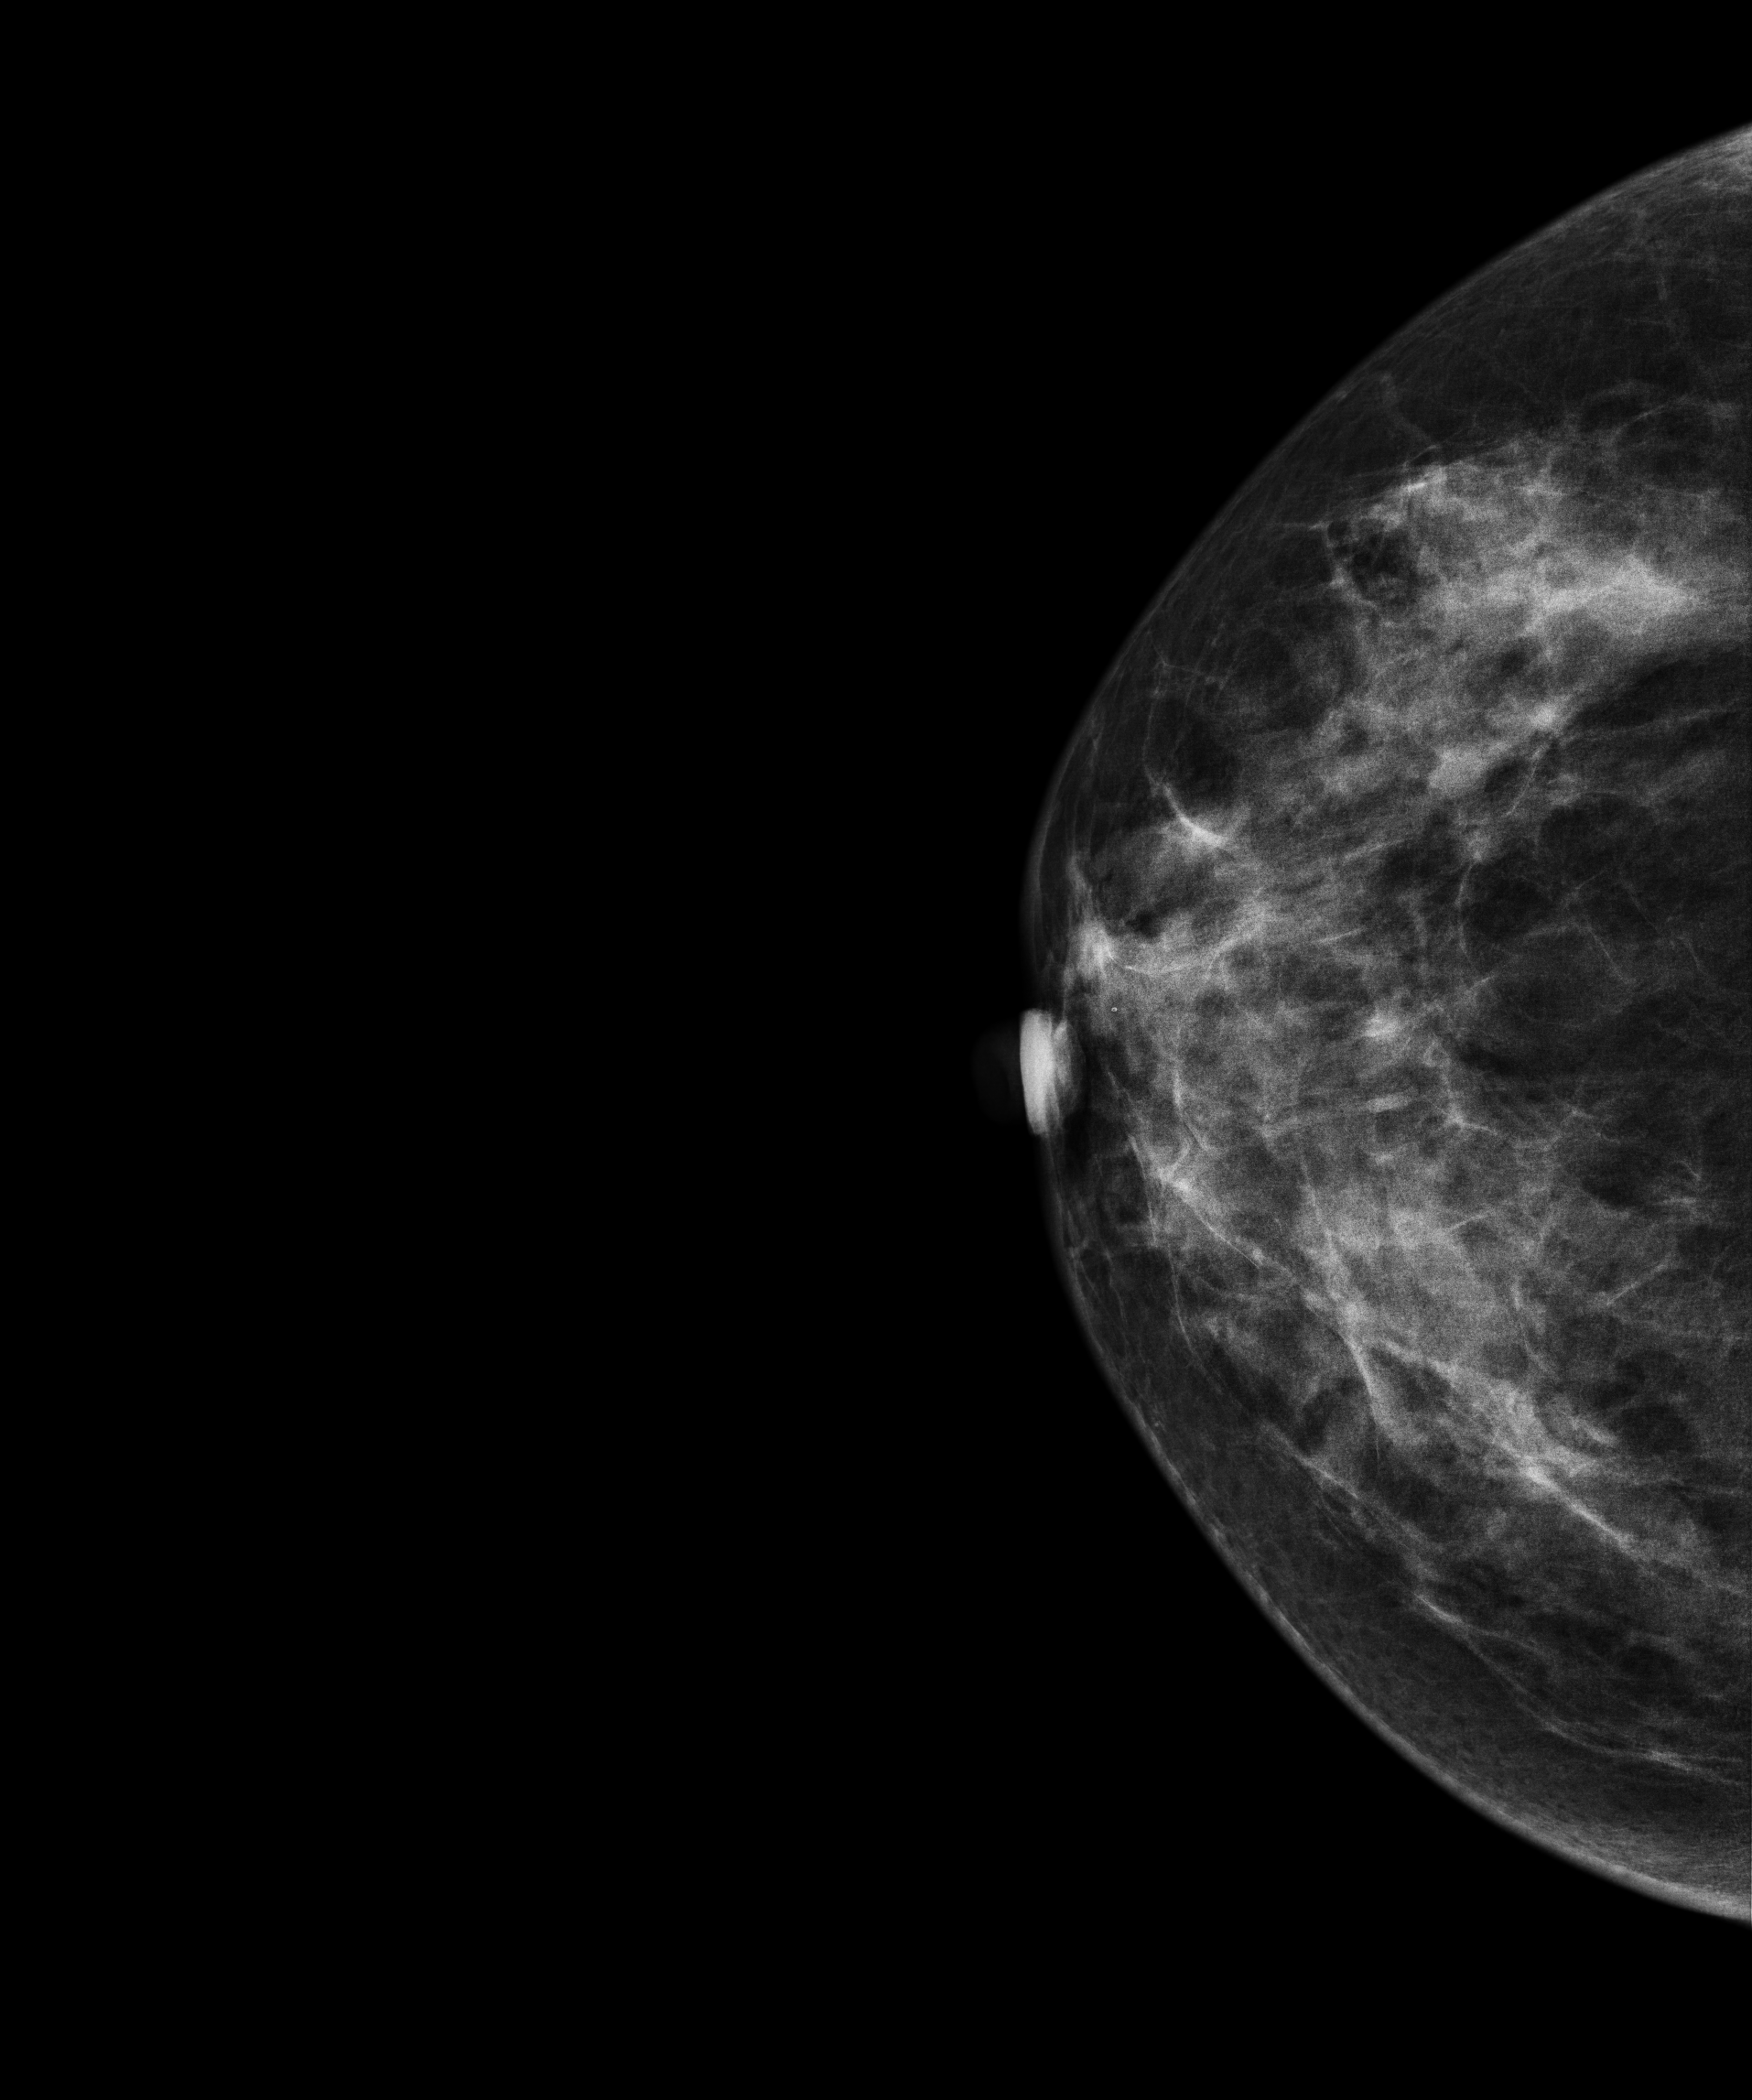
Digital mammography. Right breast, CC projection. 49 y/o patient.
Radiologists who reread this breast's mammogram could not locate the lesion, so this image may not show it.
This breast has a mass, biopsy-proven benign.